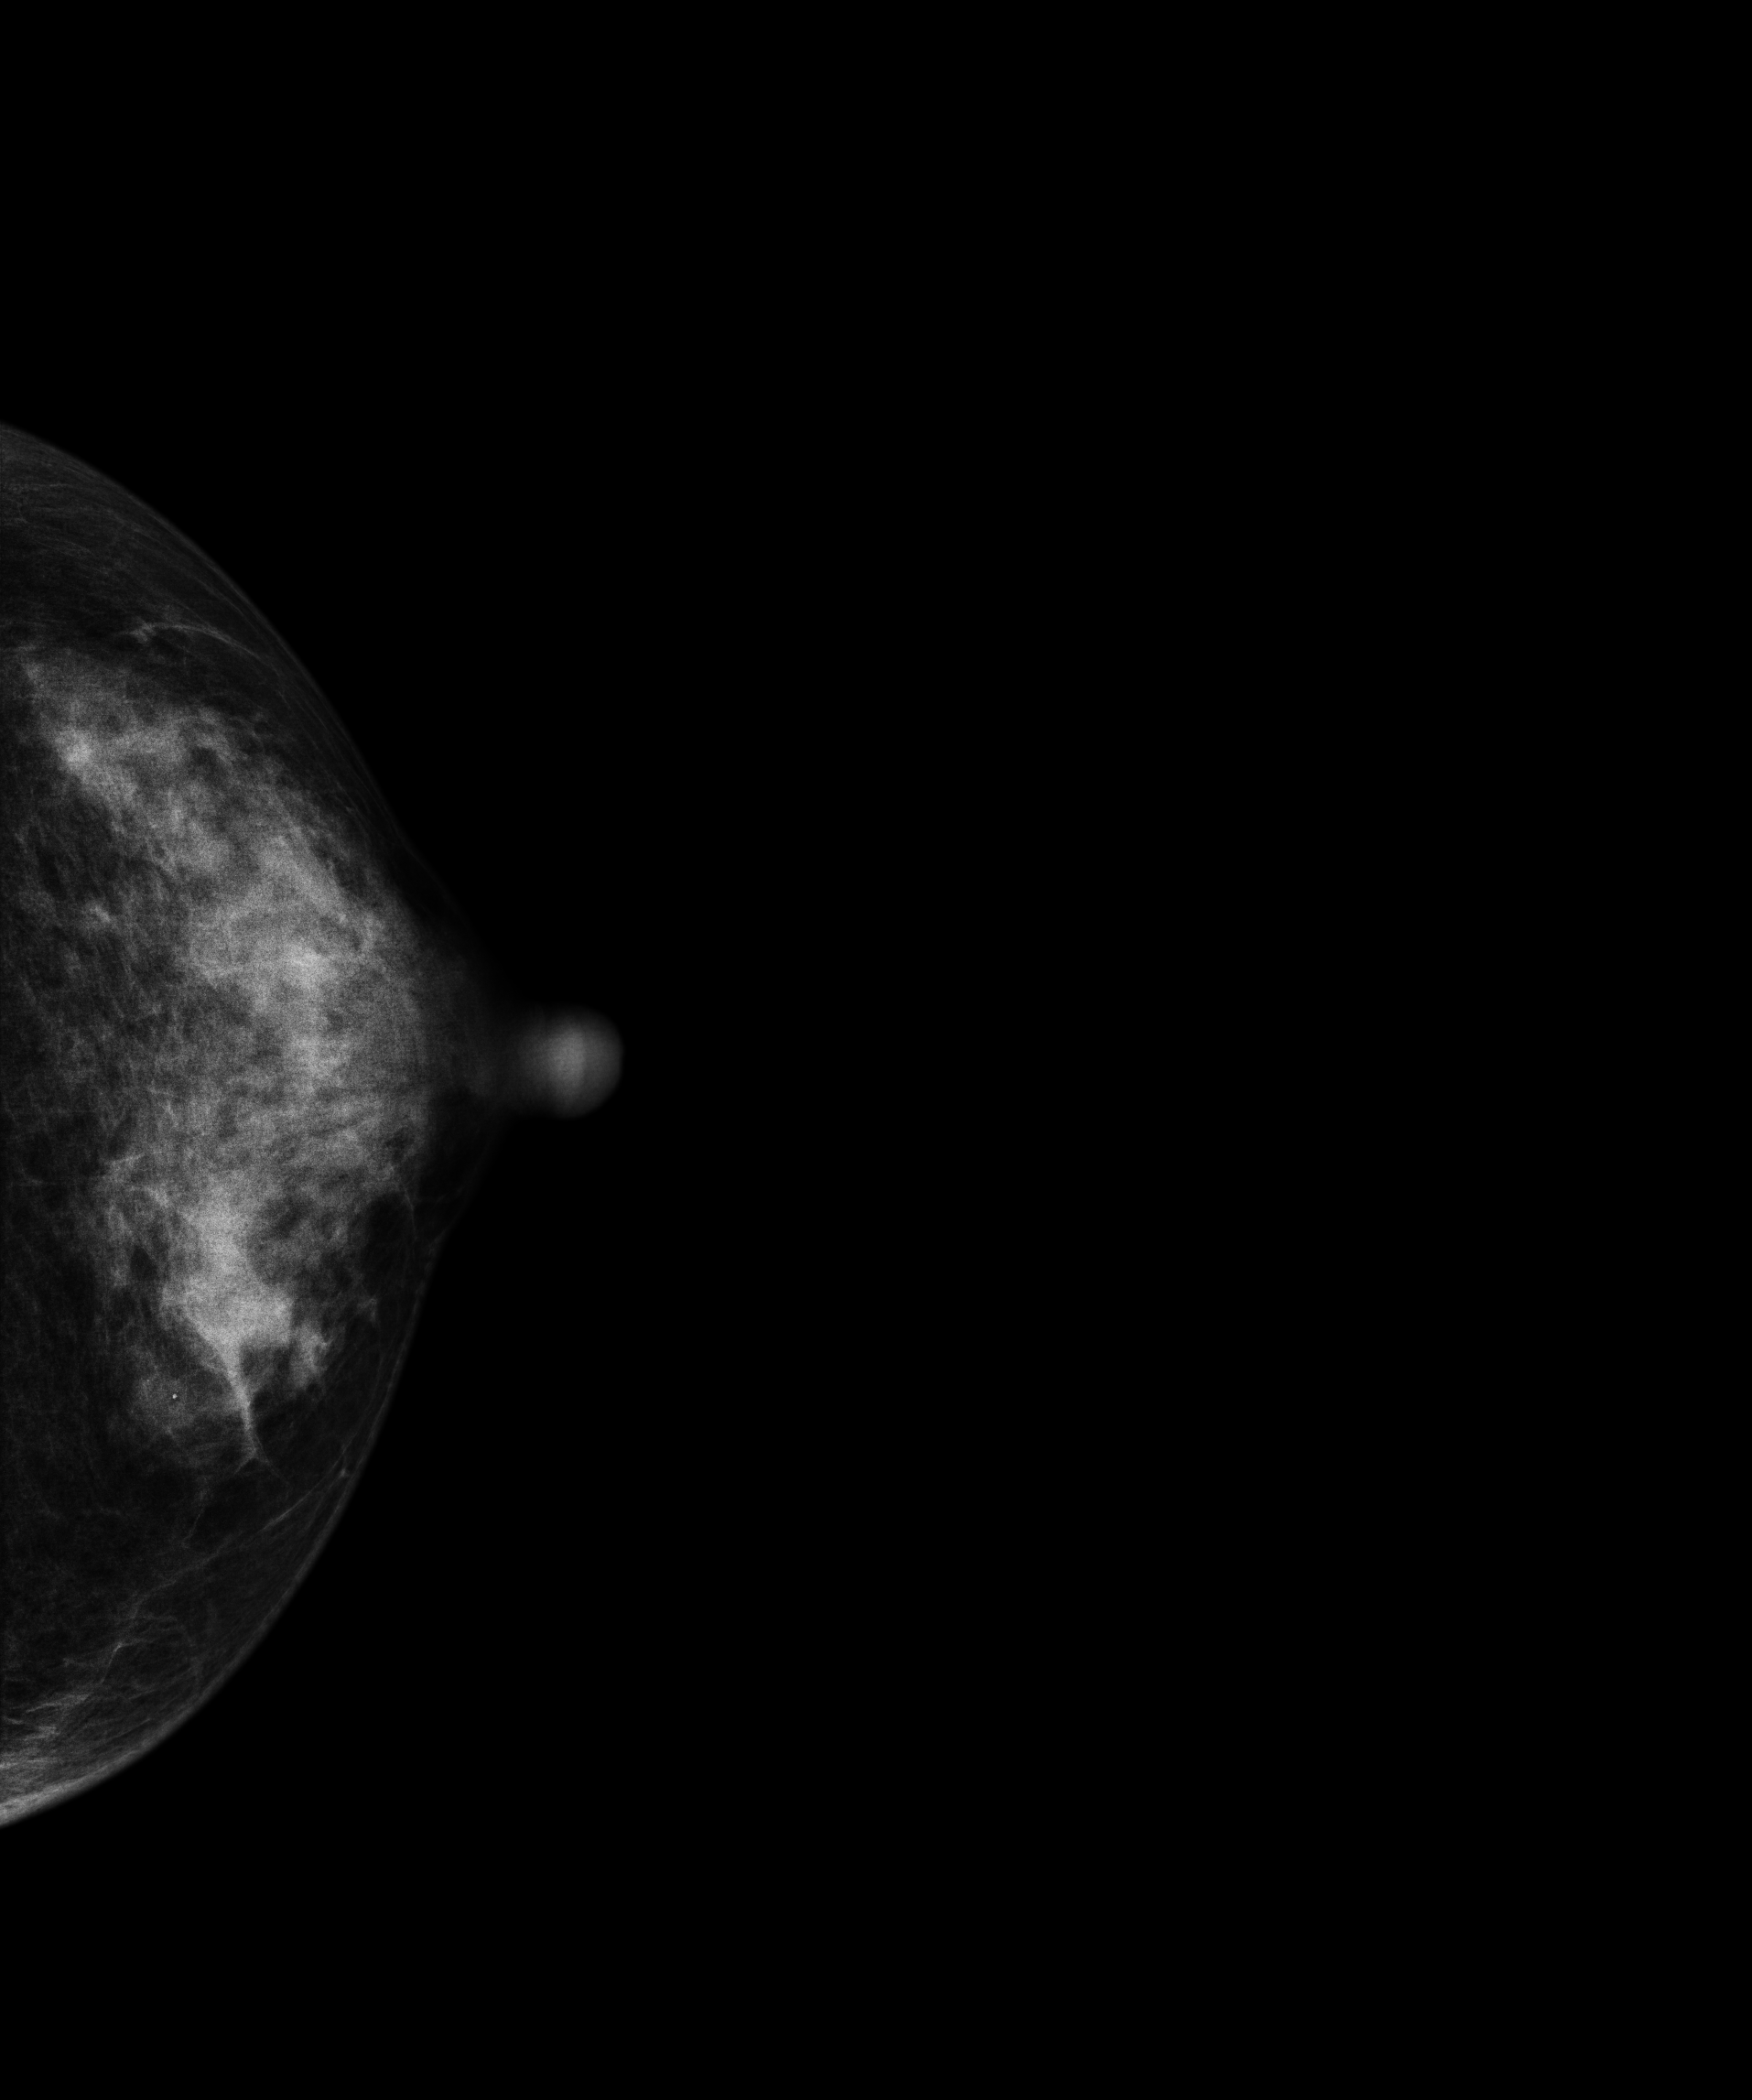
Mammogram — left CC. 52-year-old patient.
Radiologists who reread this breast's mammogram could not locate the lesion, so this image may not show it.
This breast has a mass and calcifications, histologically confirmed benign.